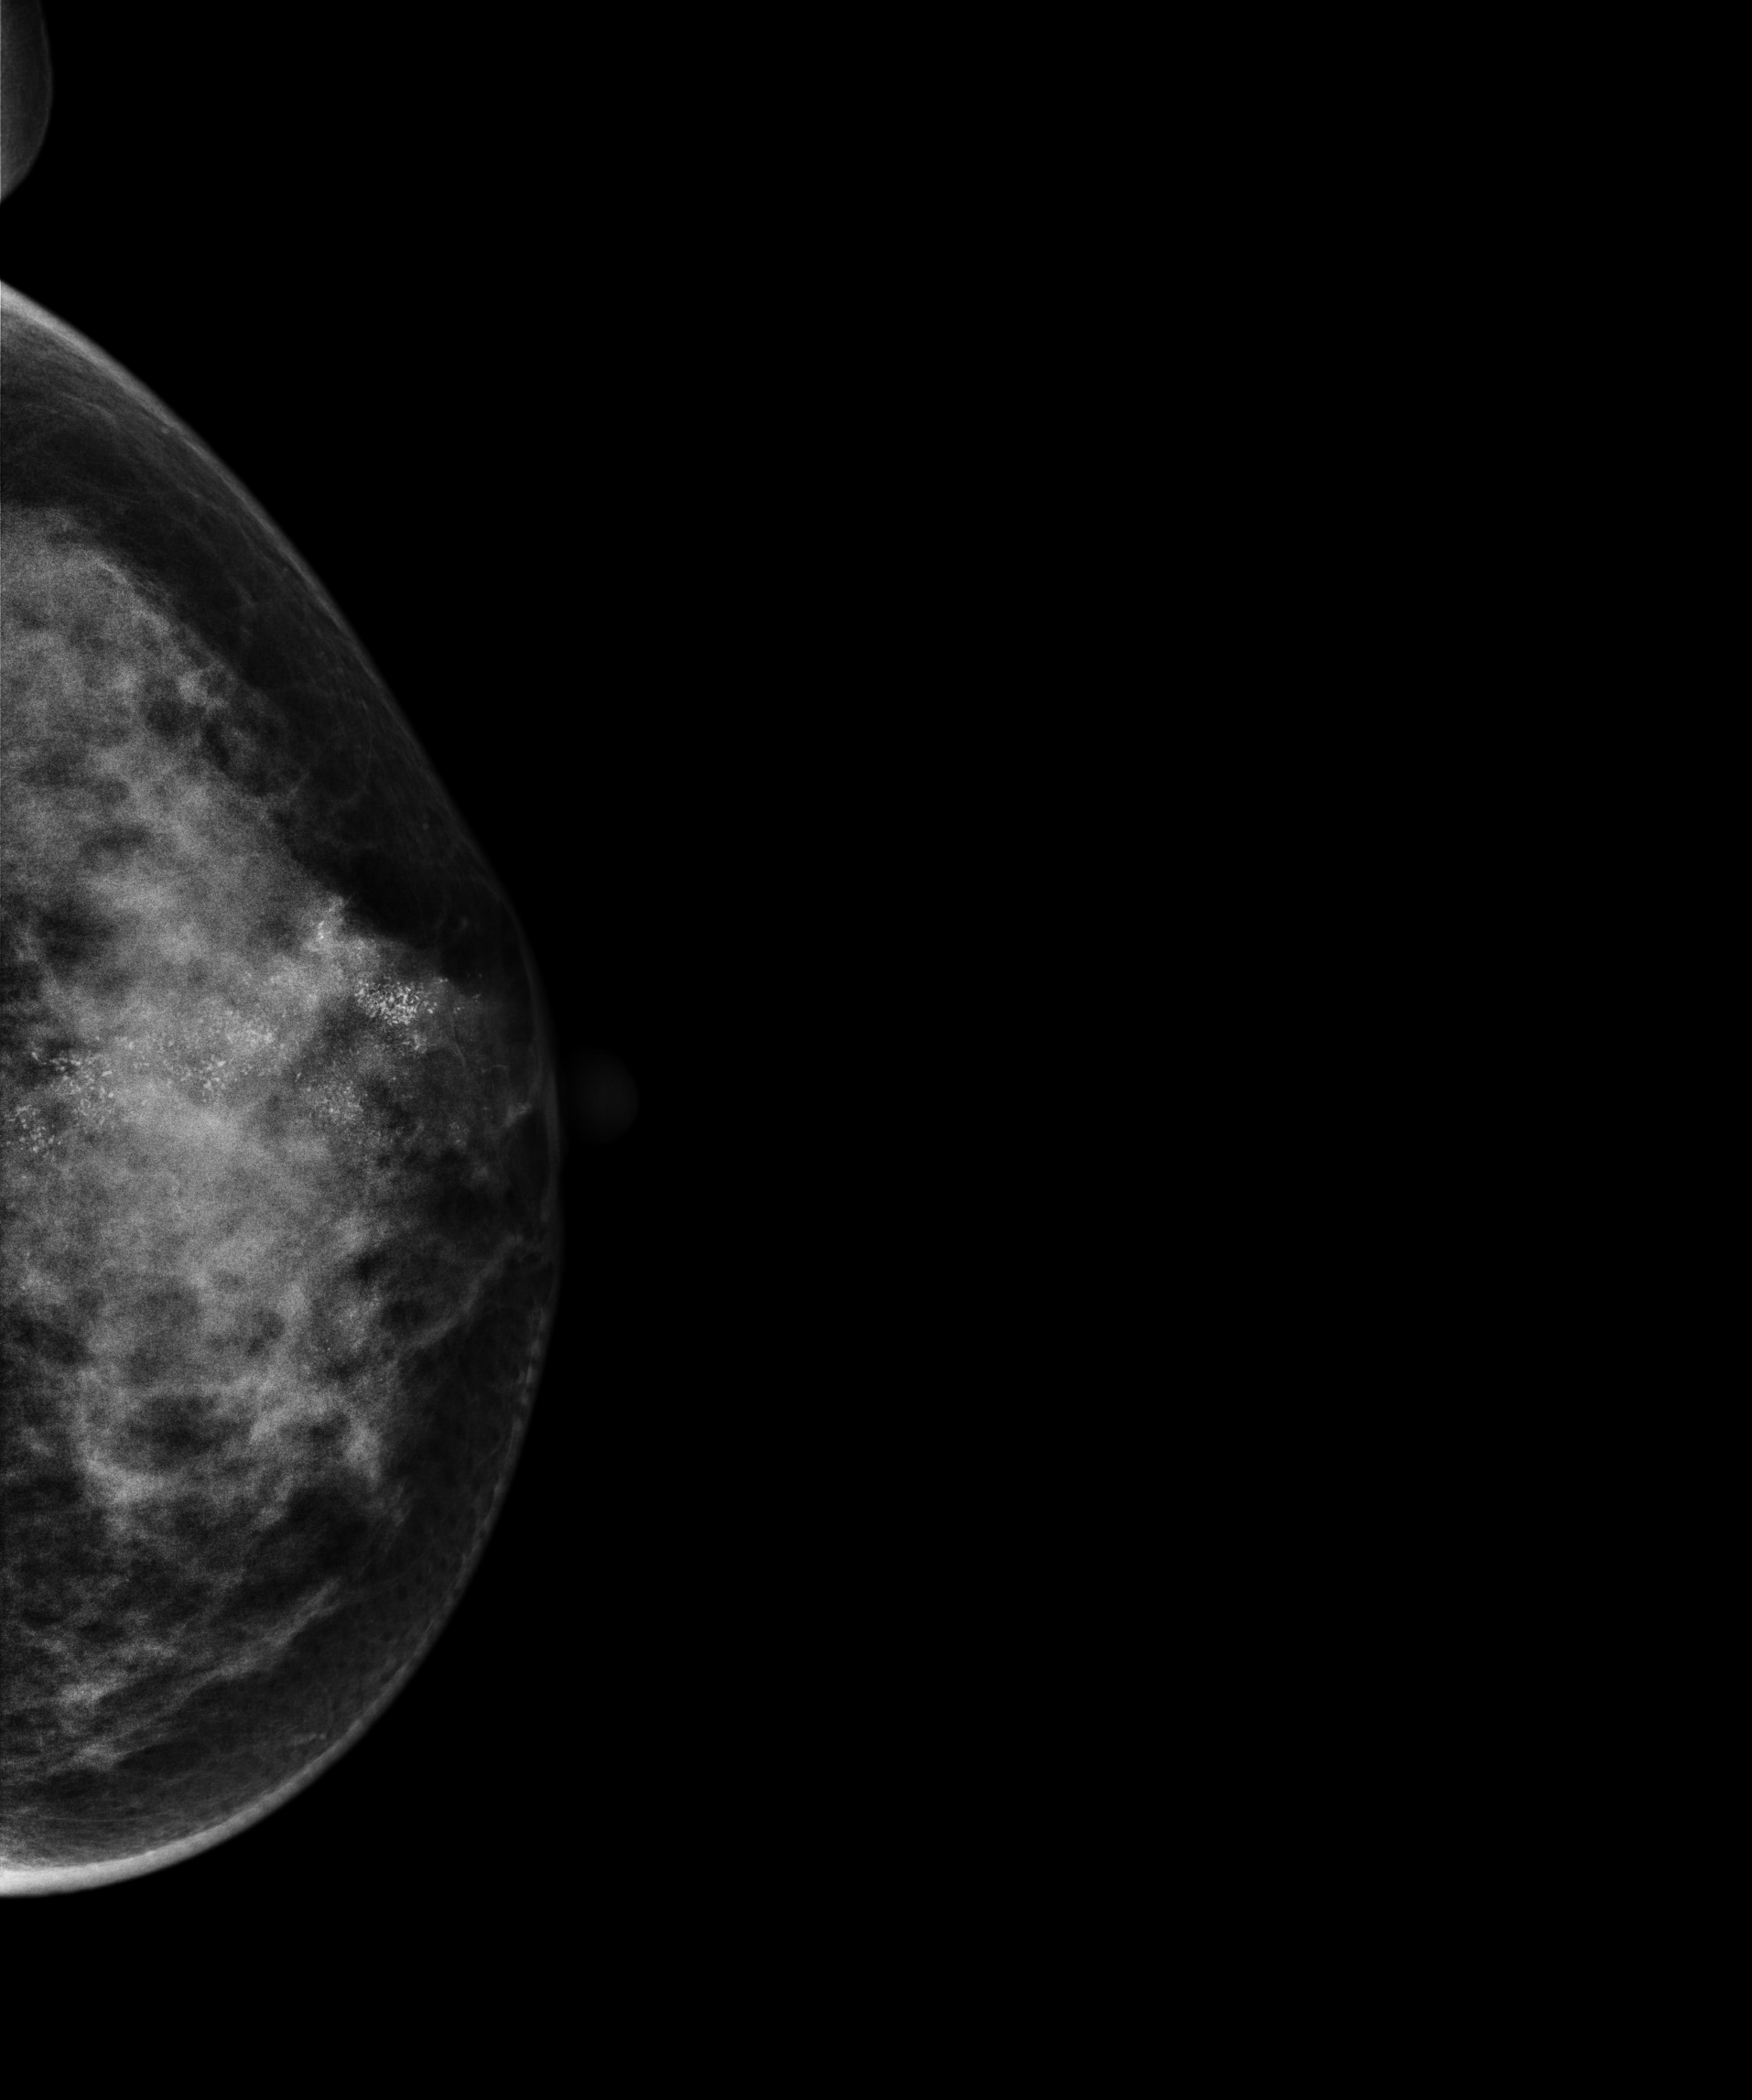
CC mammogram of the left breast. Patient age 36.
This breast has calcifications, pathology-confirmed malignant.